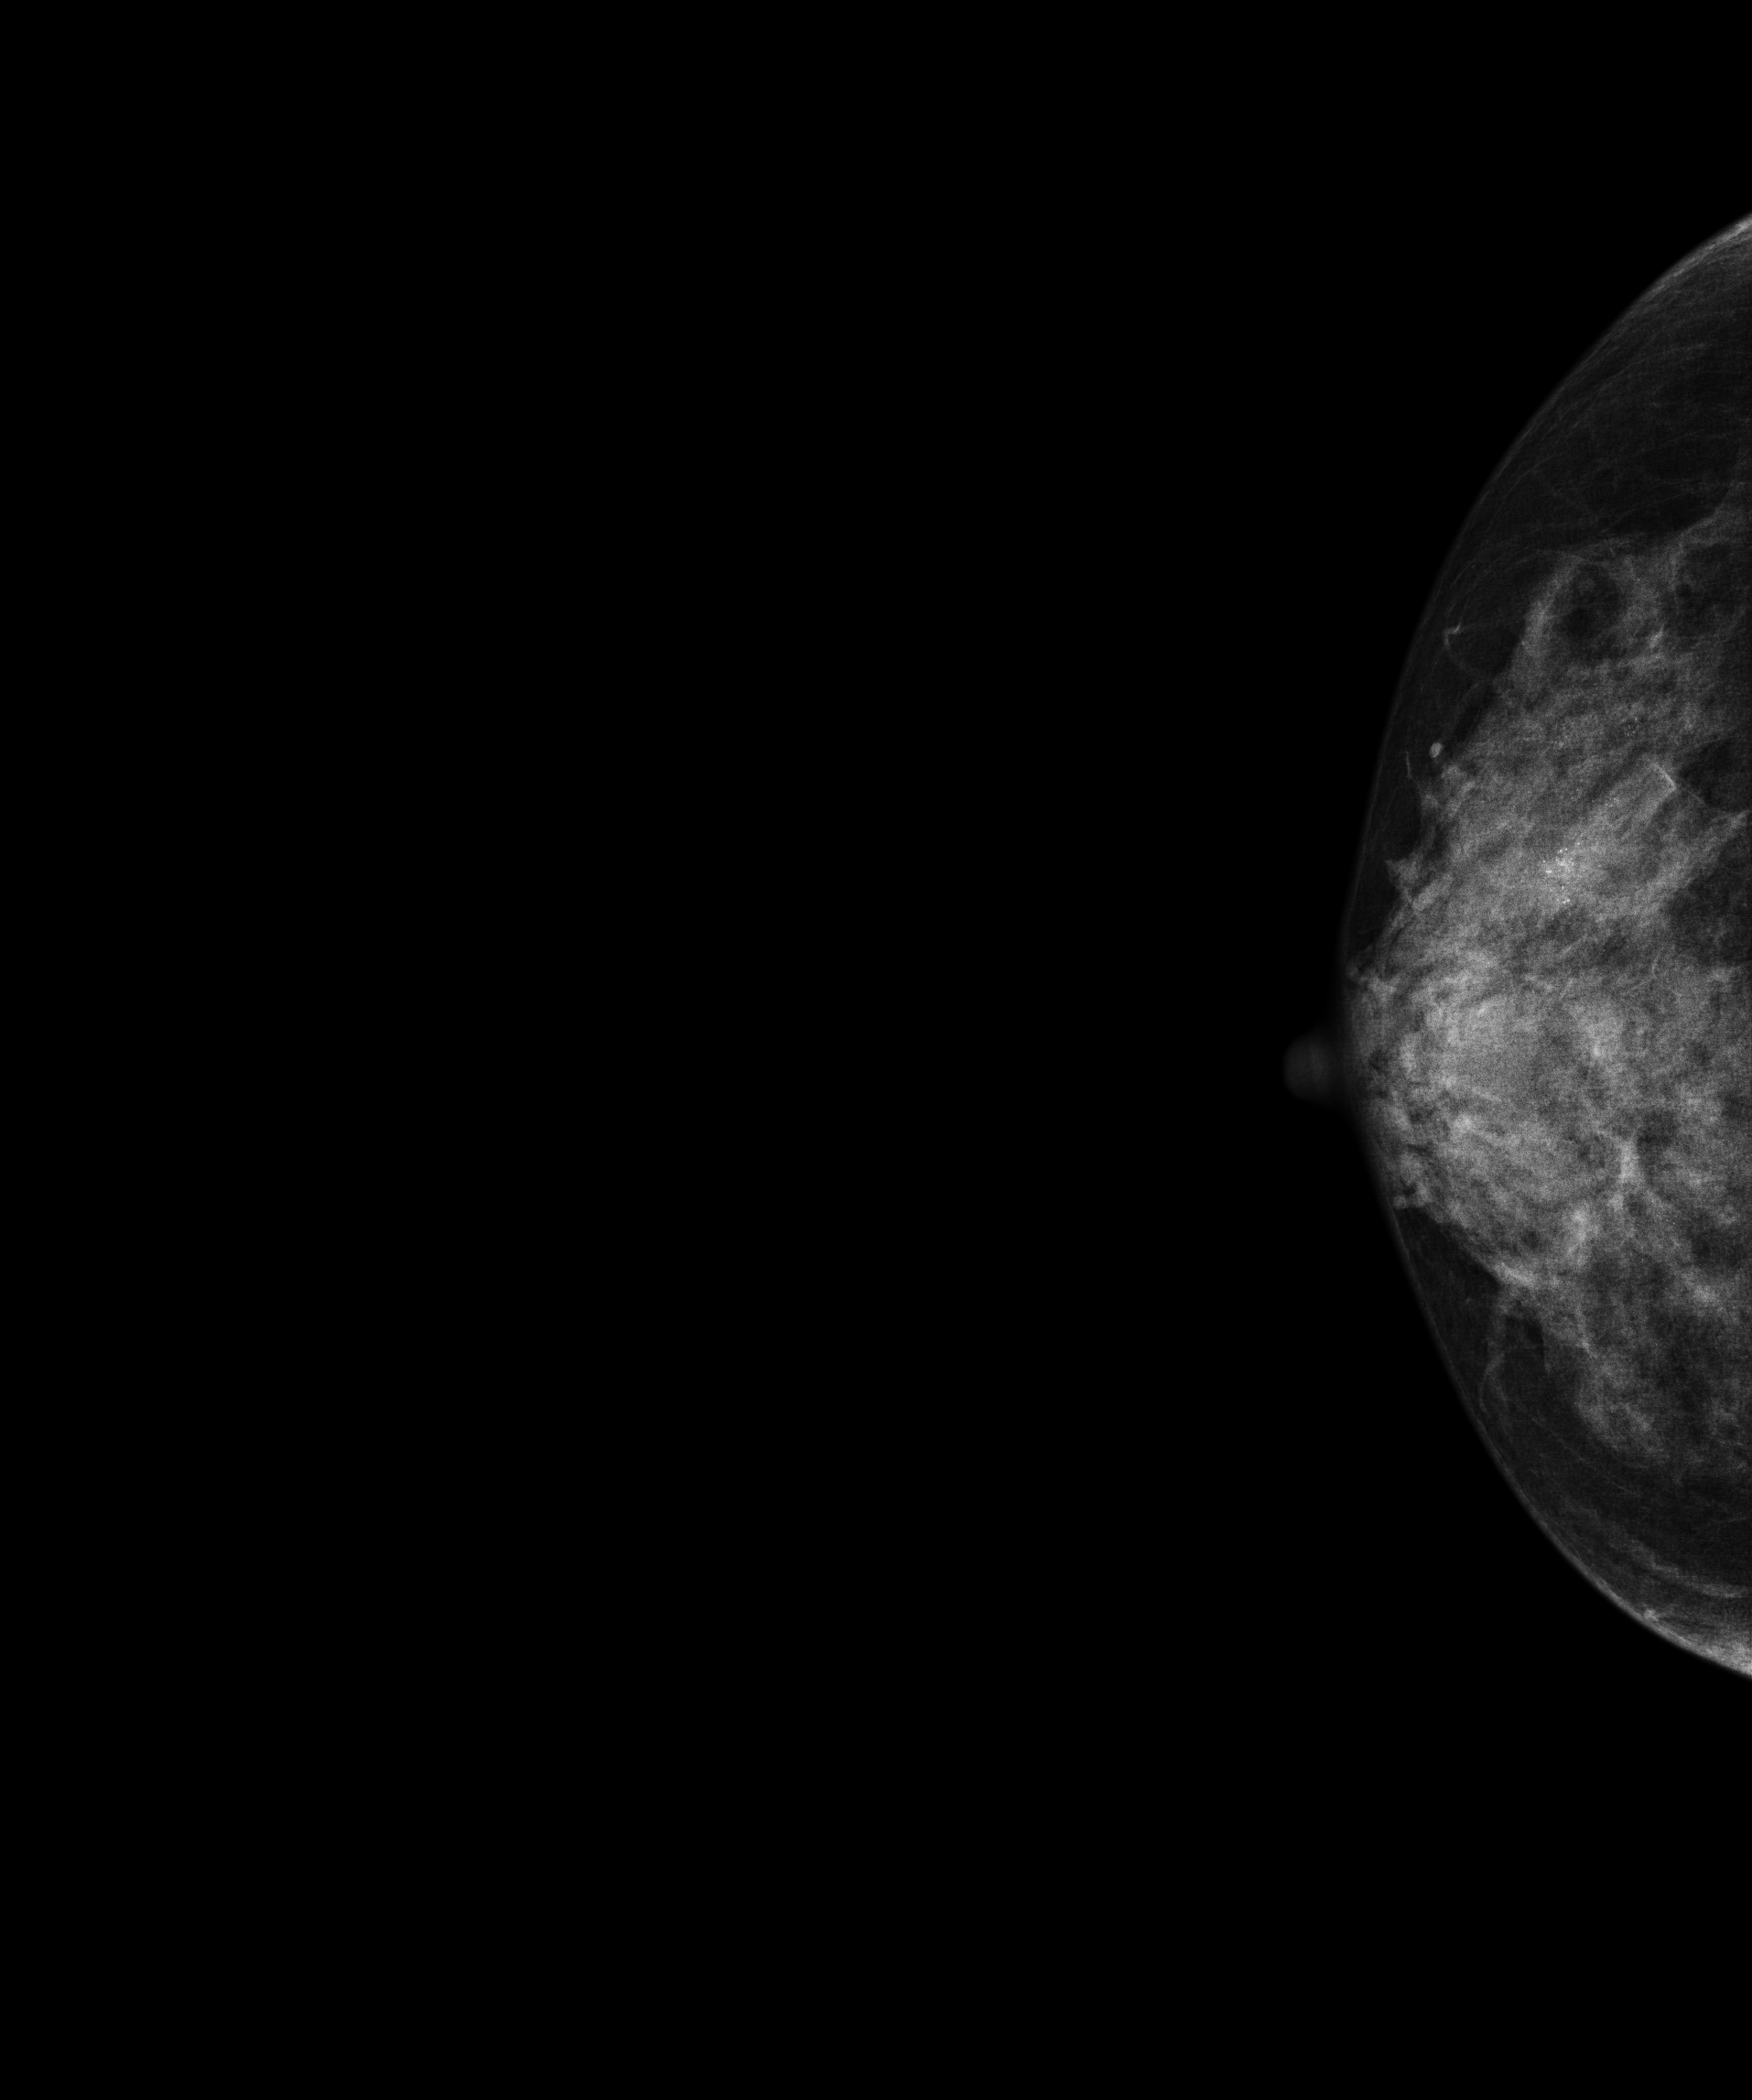
Right-breast mammogram, cranio-caudal. 47-year-old patient.
Contralateral breast — no documented abnormality on this side.